Mammogram — left CC. Patient age 44.
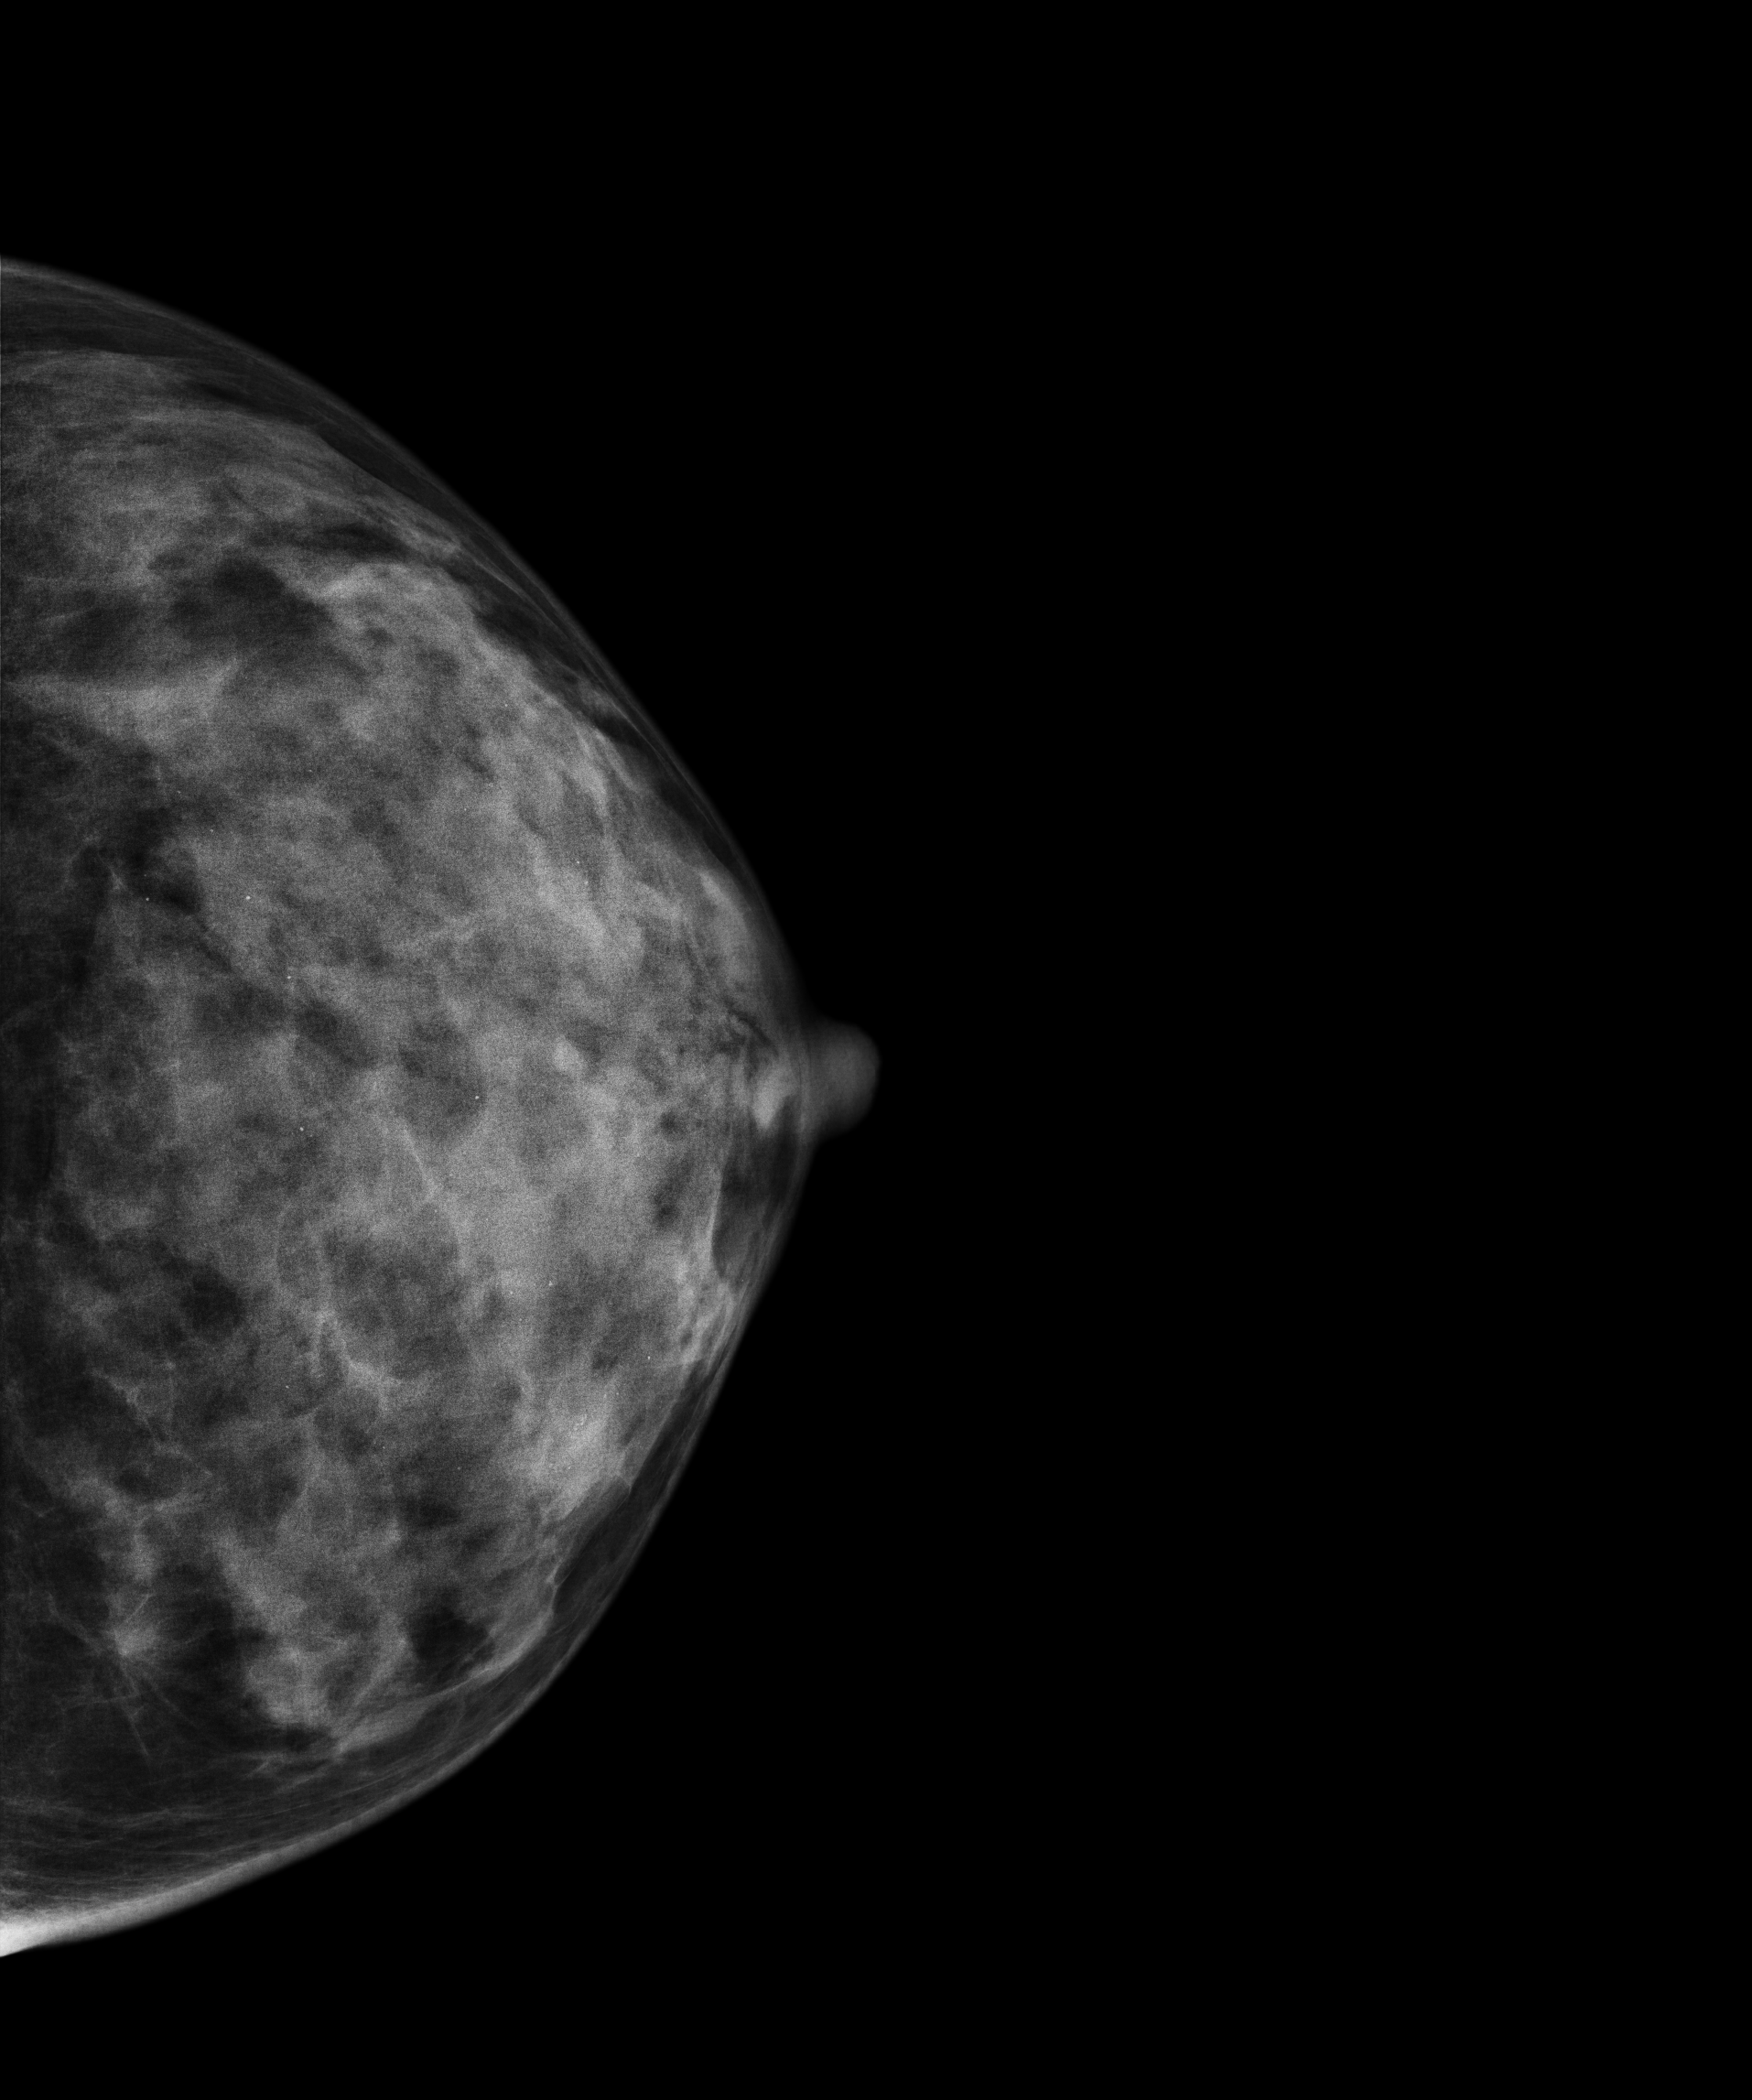
This breast has a mass and calcifications, pathology-confirmed benign.